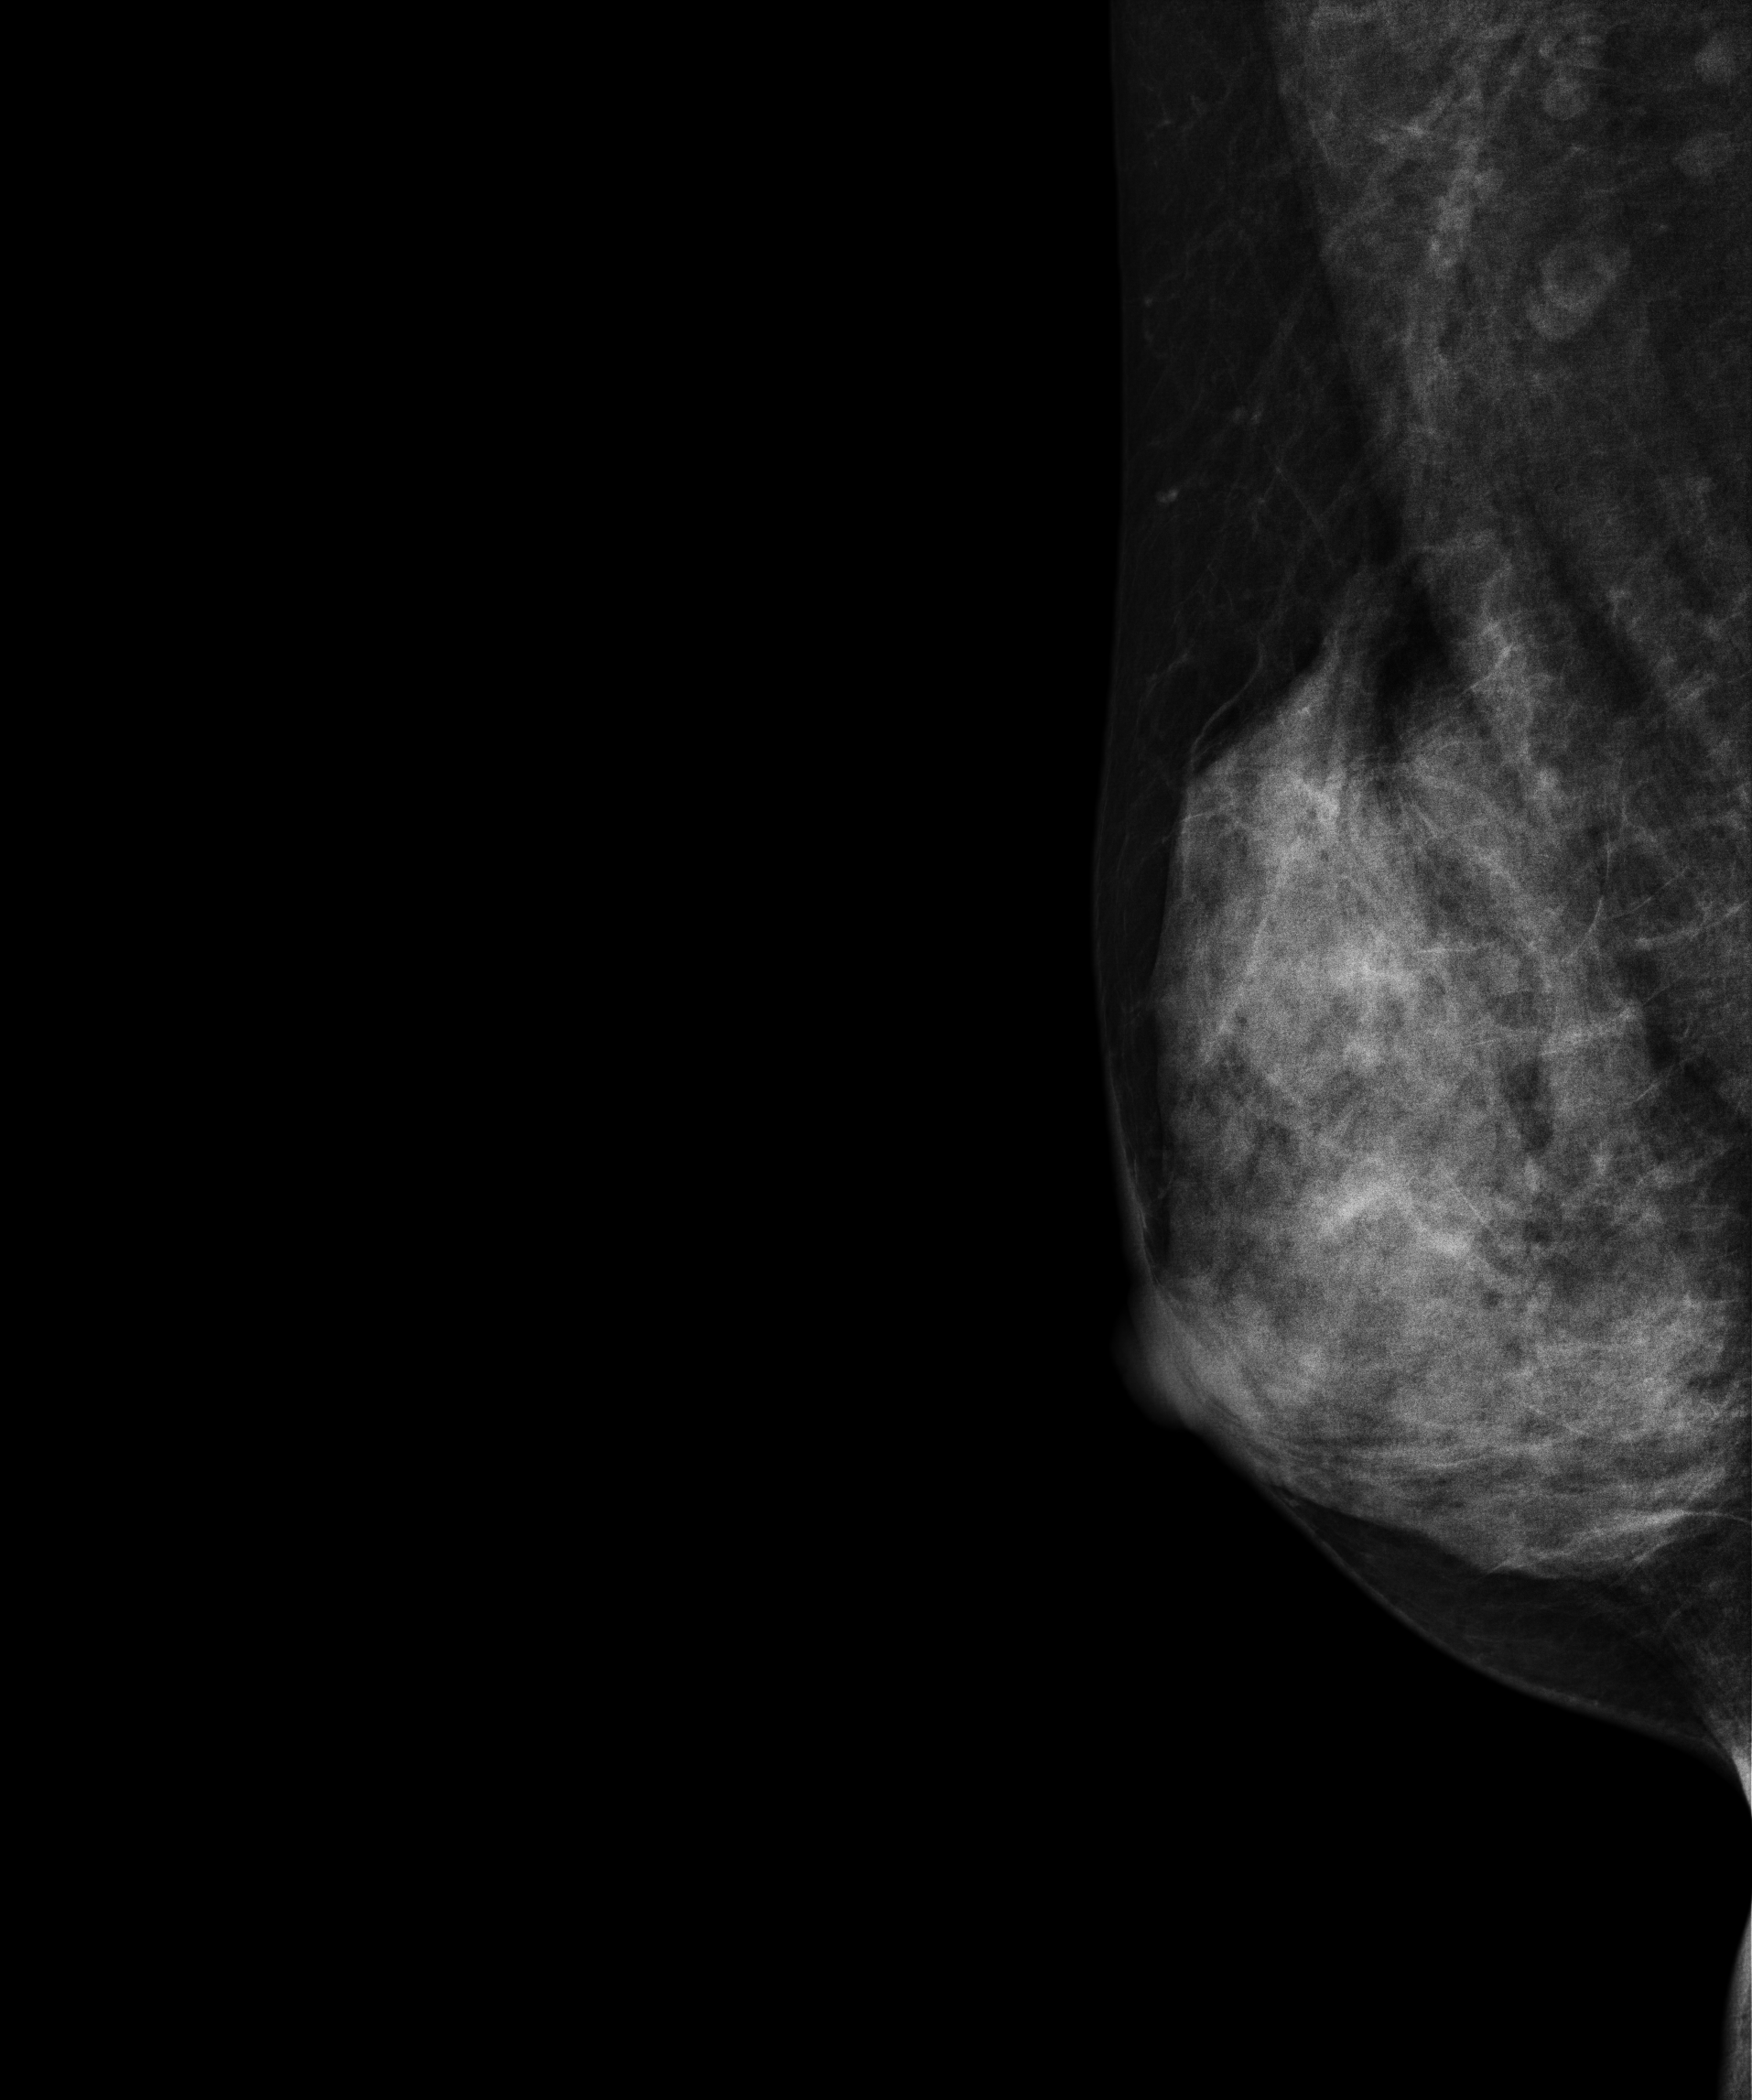
Right-breast mammogram, MLO. 48 y/o patient.
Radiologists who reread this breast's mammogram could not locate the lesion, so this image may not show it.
This breast has a mass, histologically confirmed benign.